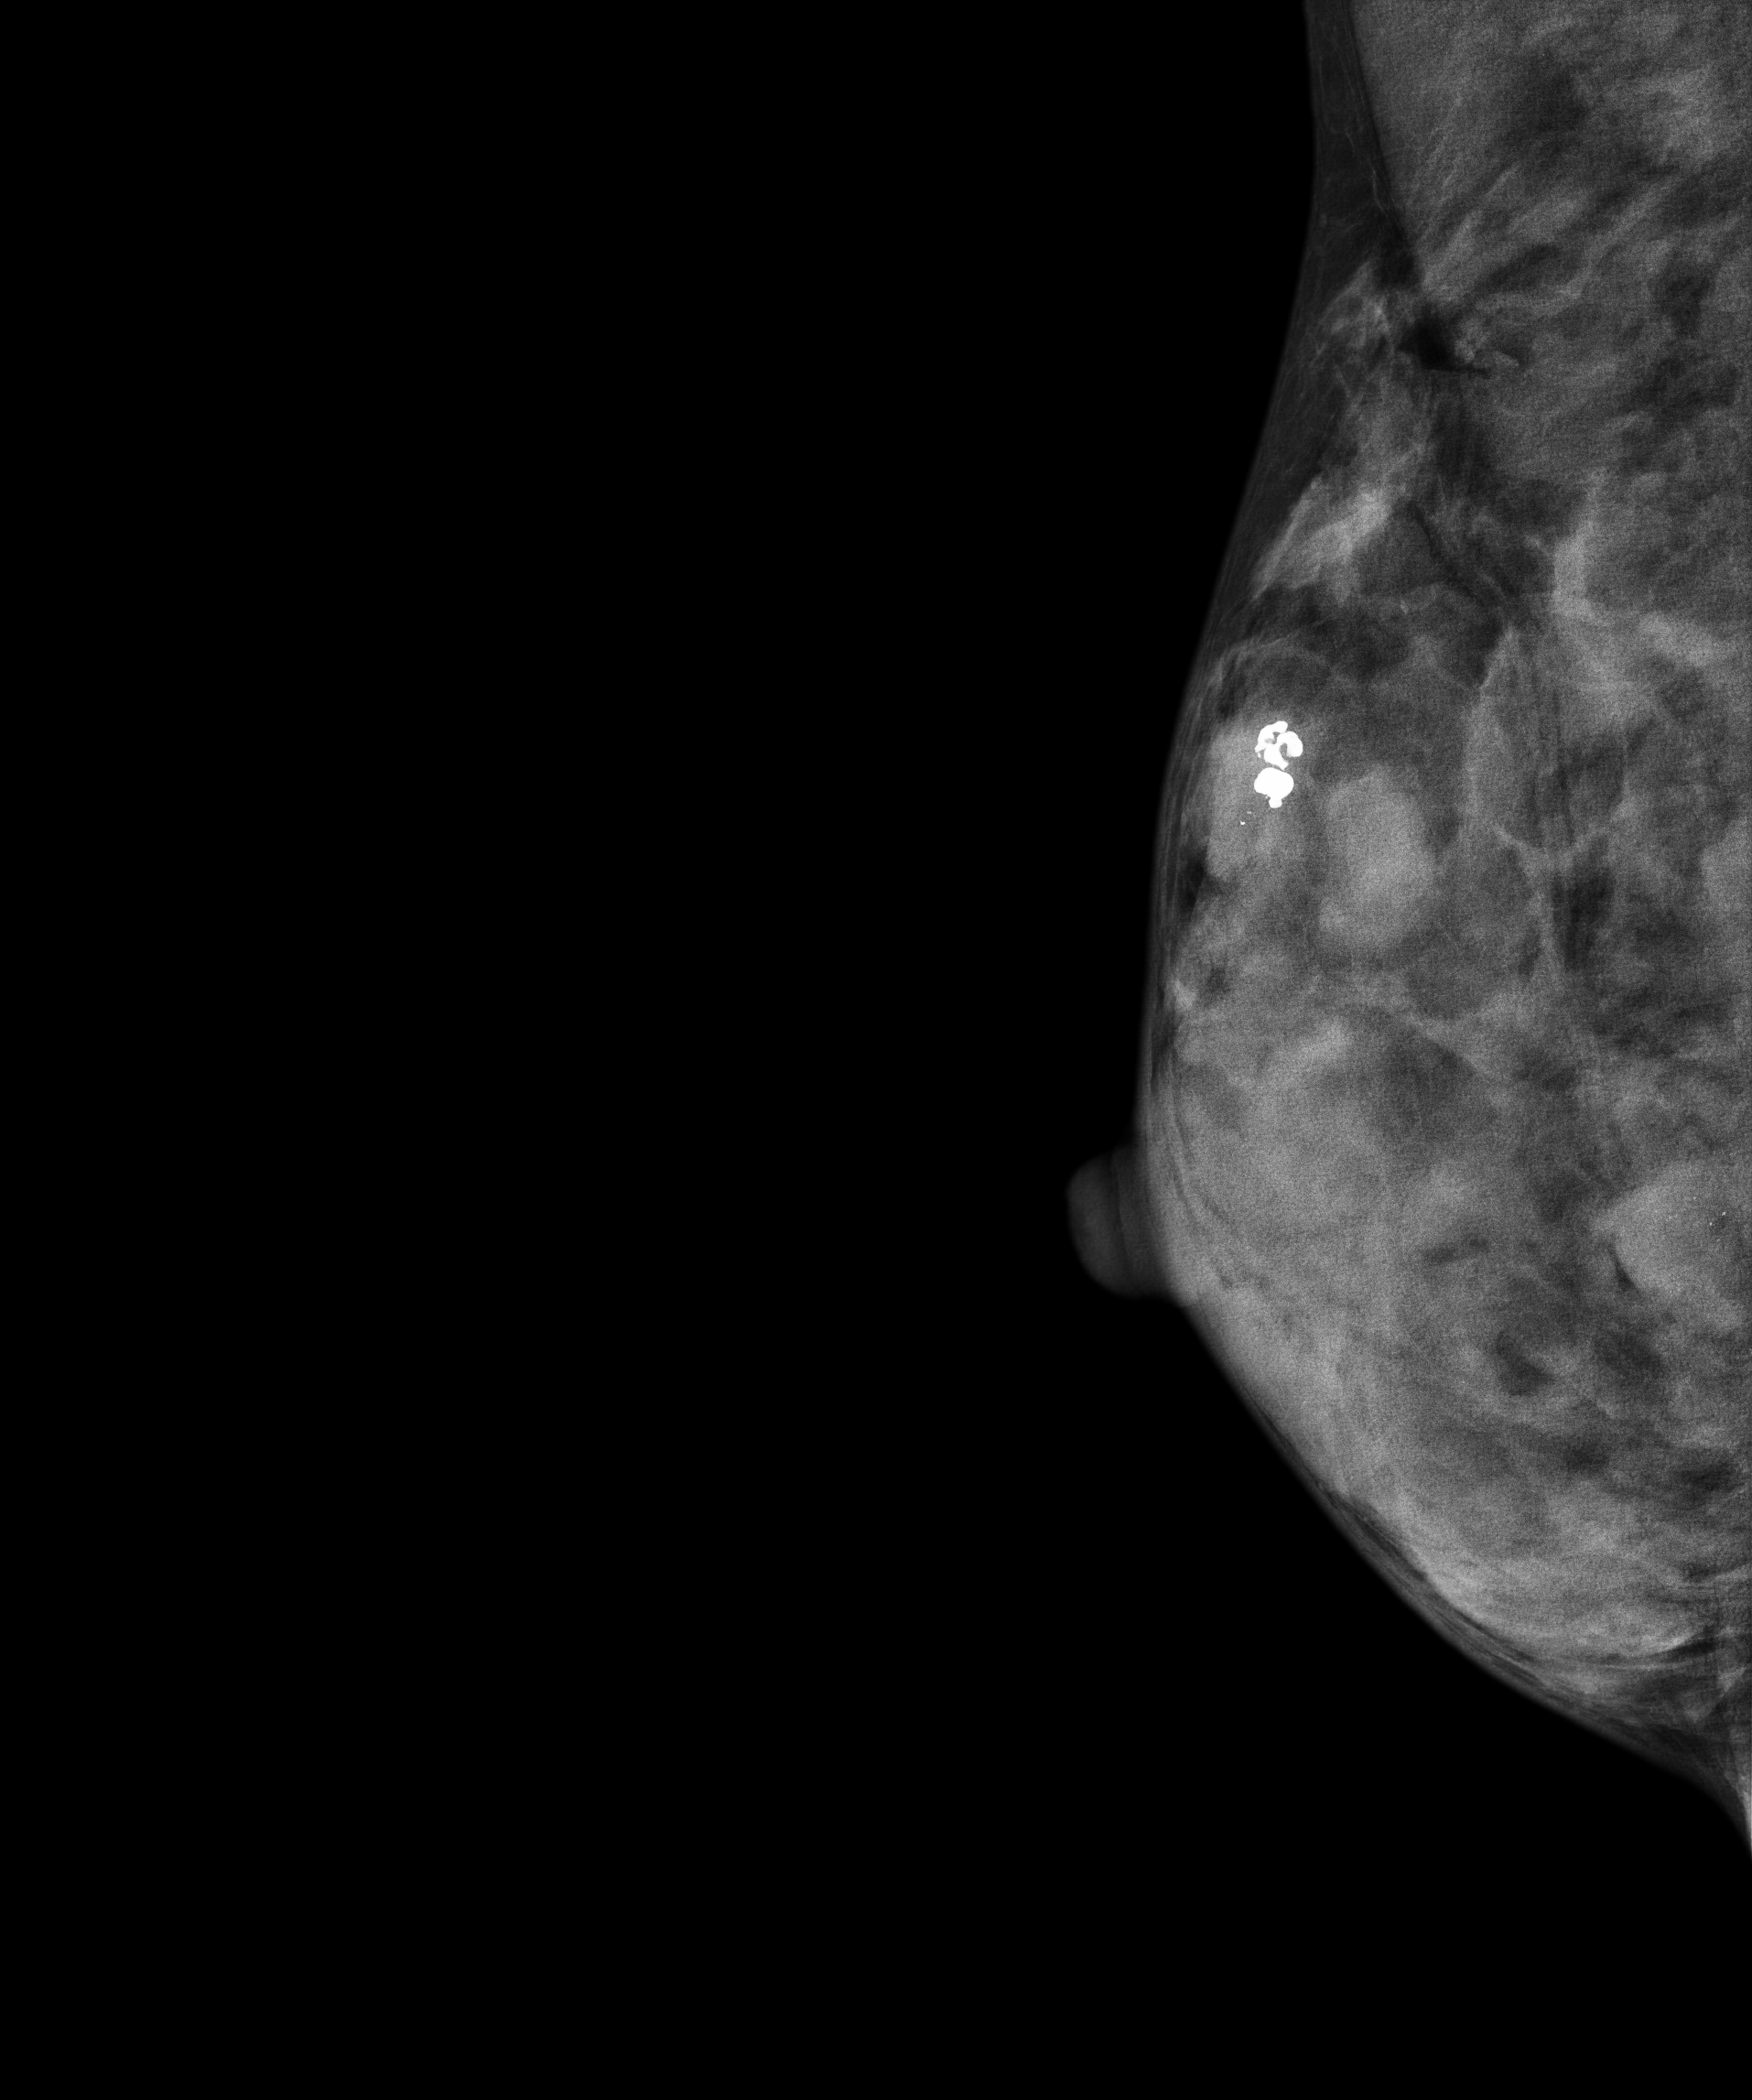
MLO mammogram of the right breast. Patient age 41.
This breast has a mass and calcifications, biopsy-proven malignant. Molecular subtype: luminal B.